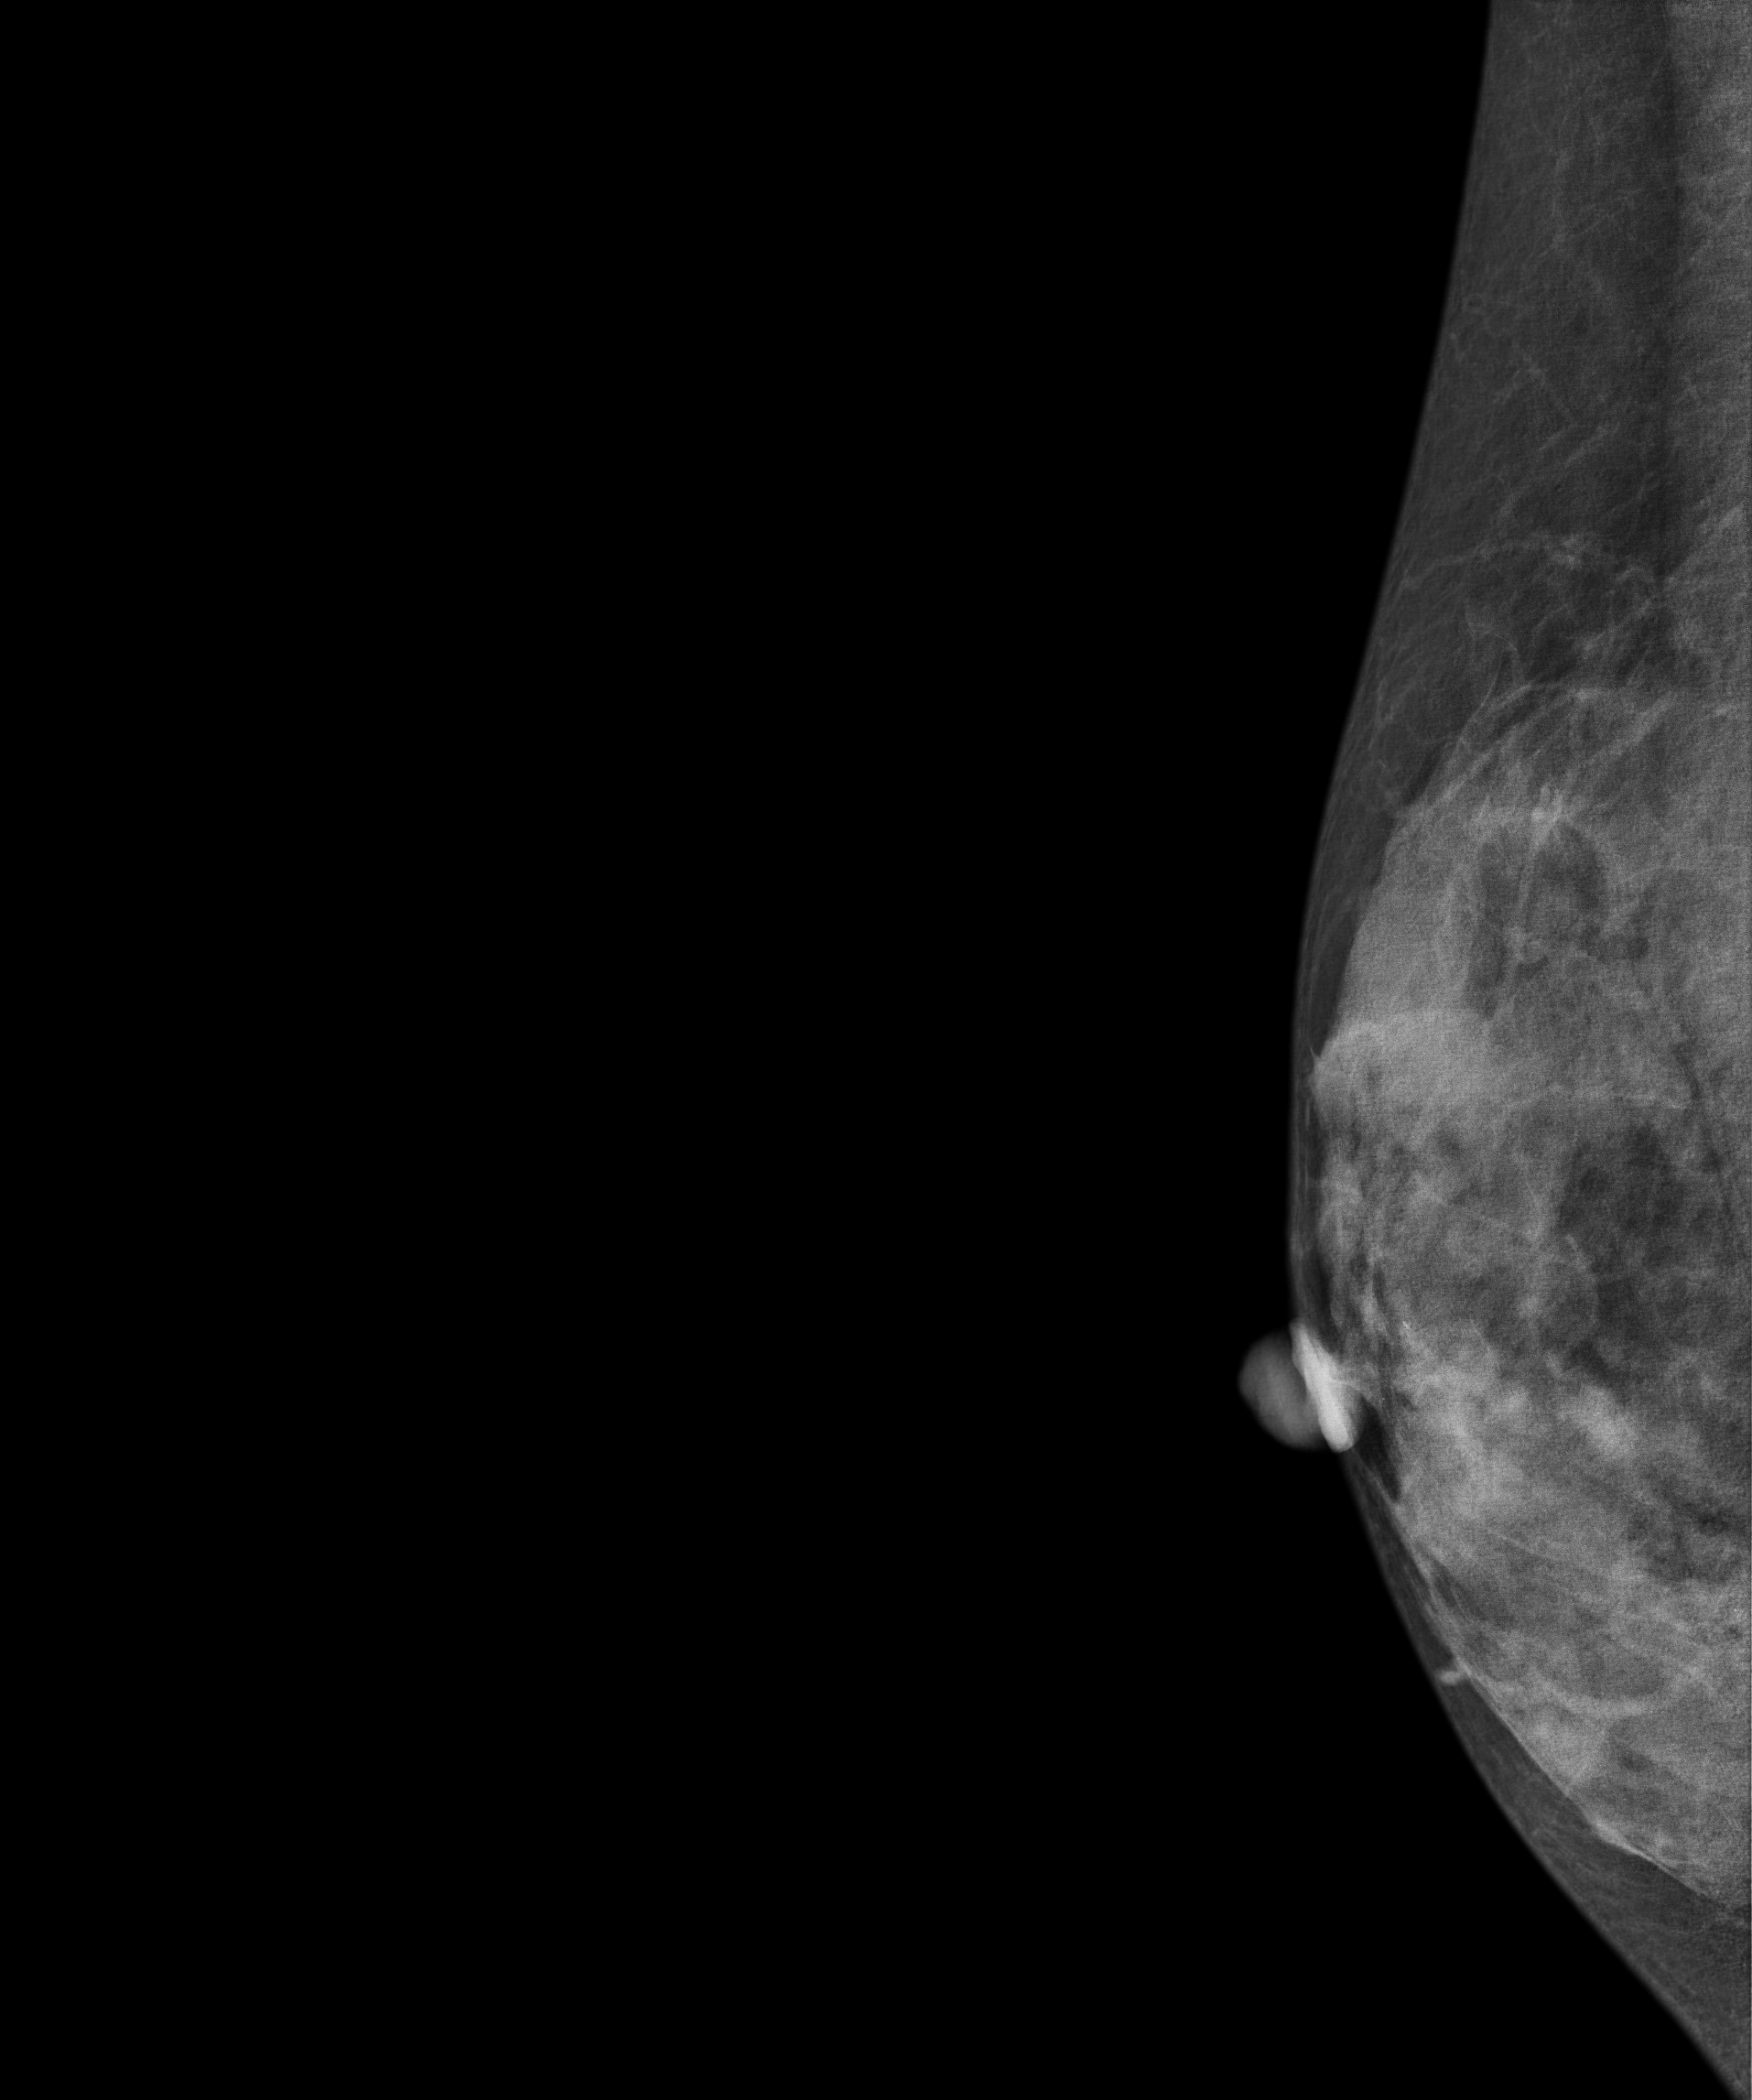
Mammogram — right MLO. 31-year-old patient.
This breast has a mass, biopsy-proven malignant. Molecular subtype: luminal B.